Digital mammography. Right breast, CC projection. 32 y/o patient.
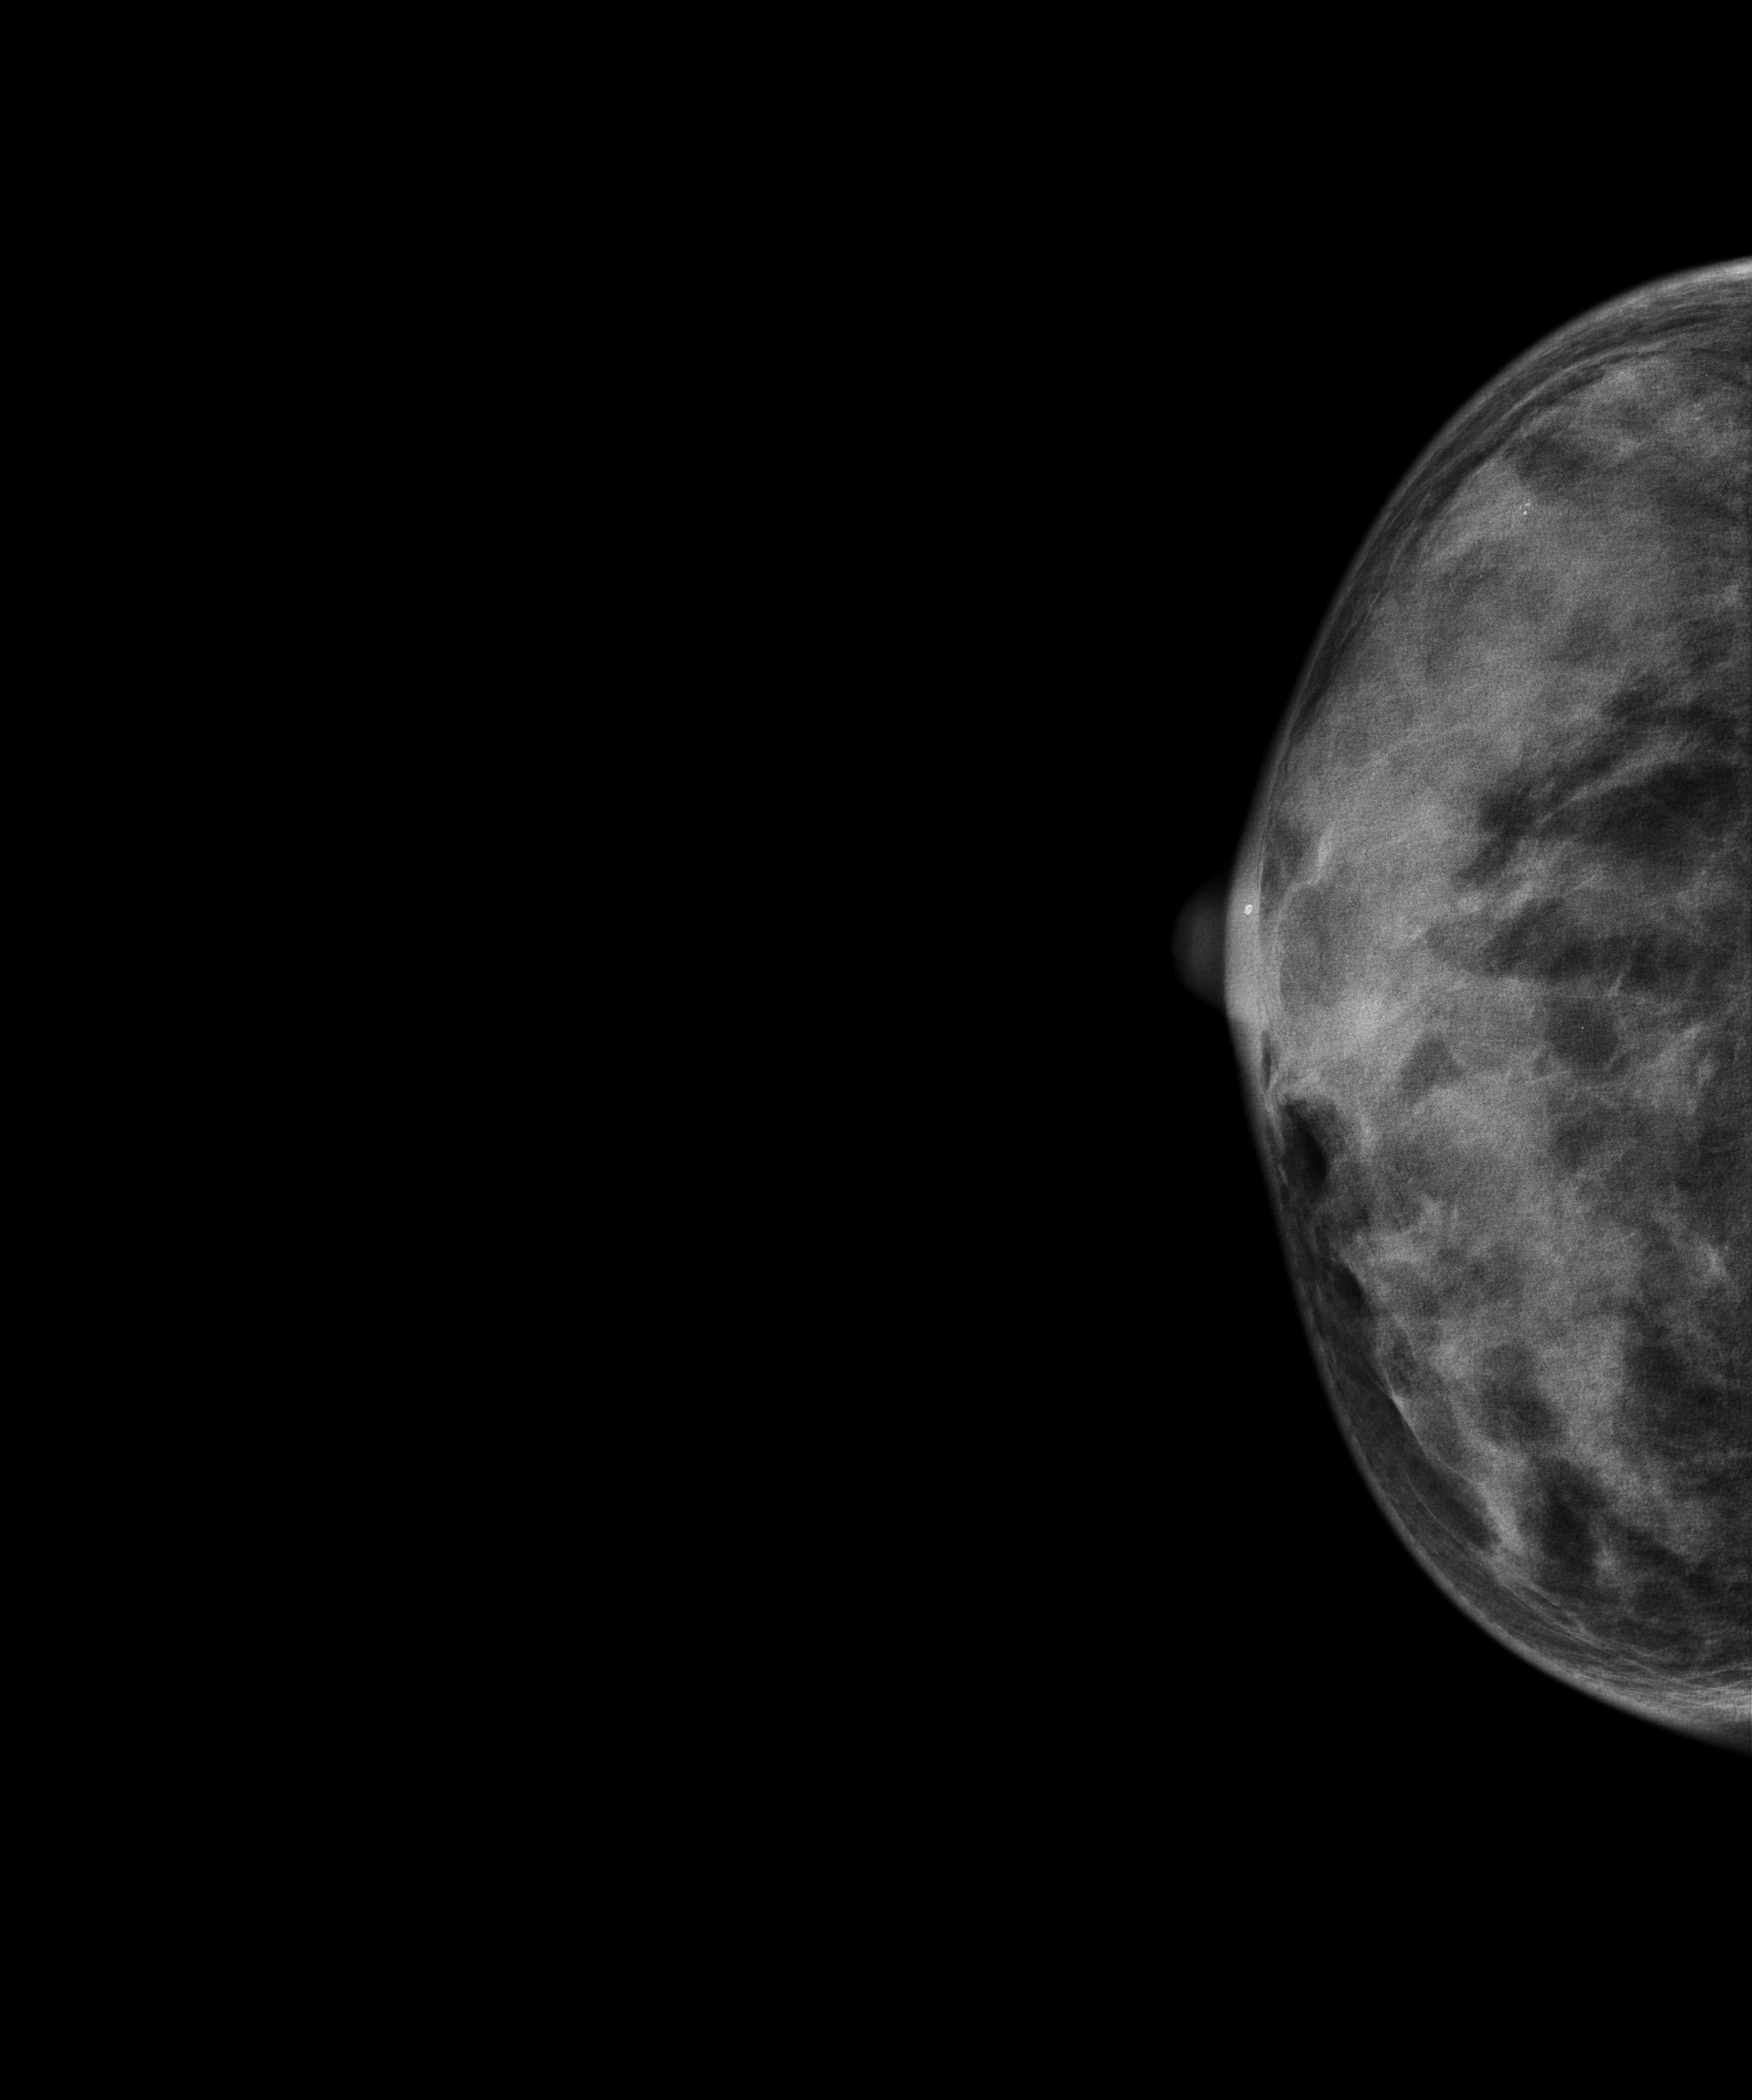
Contralateral breast — no documented abnormality on this side.